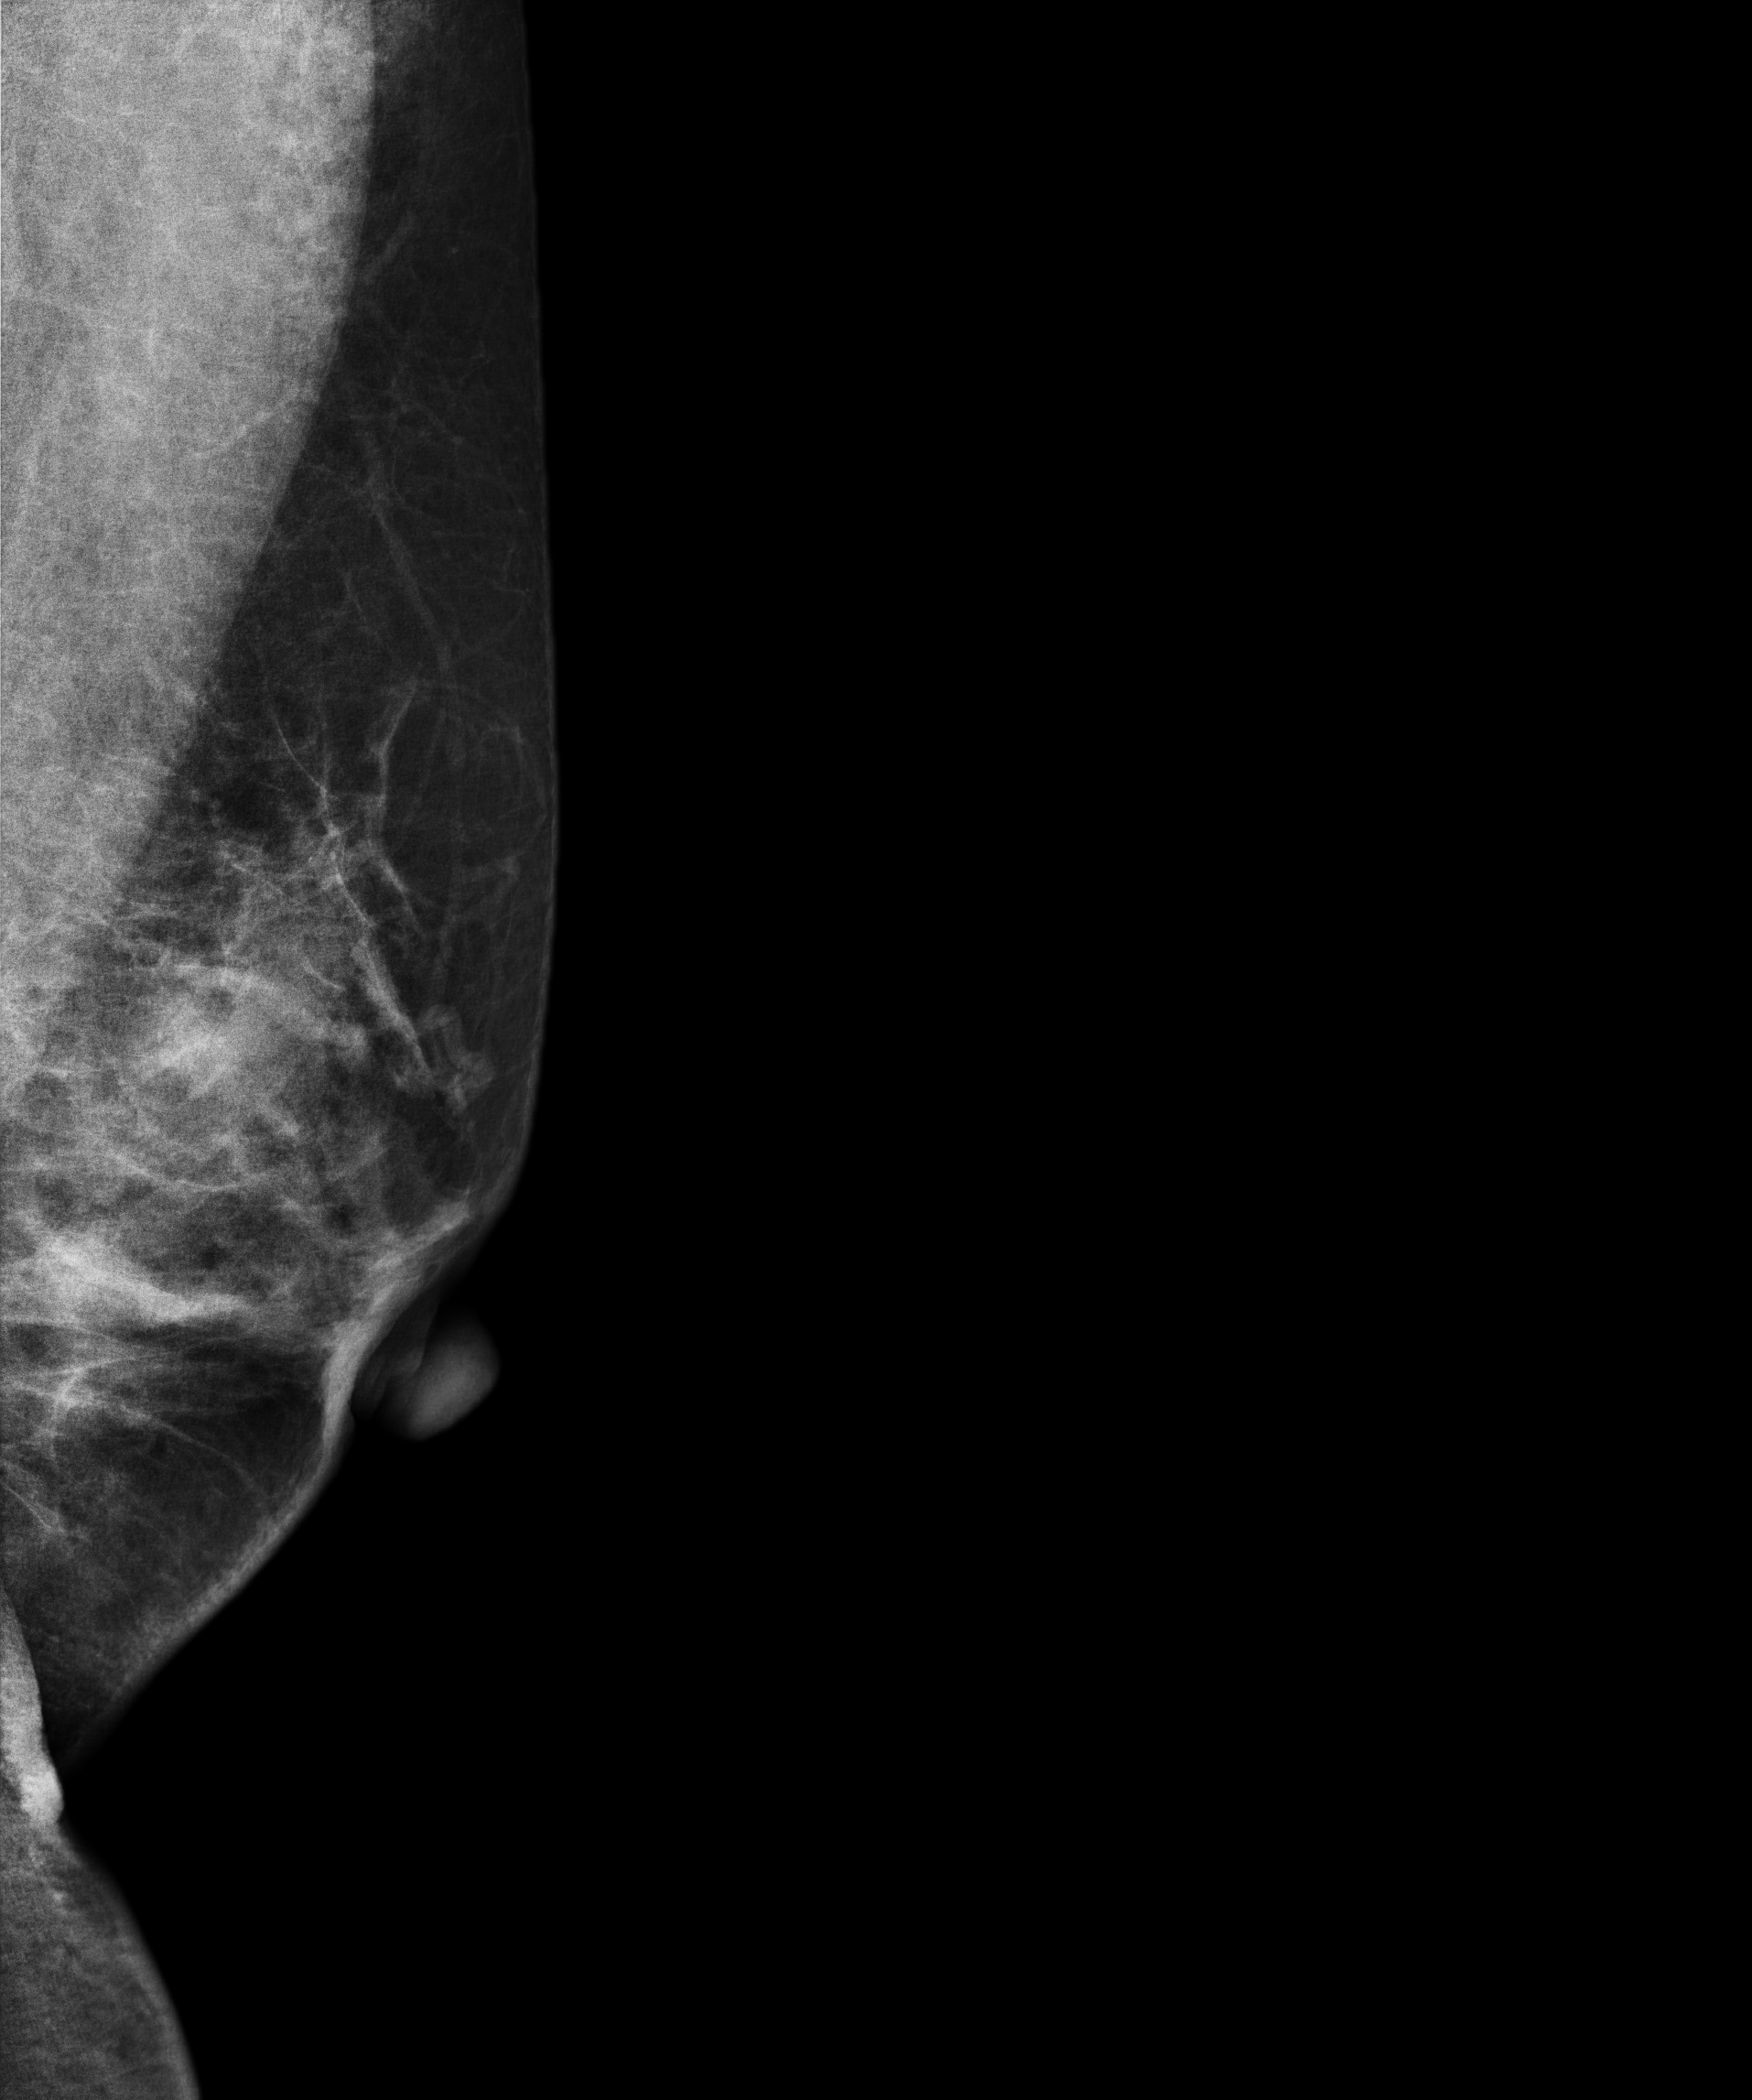
Digital mammography. Left breast, medio-lateral oblique projection. 33-year-old patient.
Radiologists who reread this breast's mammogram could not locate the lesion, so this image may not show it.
This breast has a mass, pathology-confirmed benign.